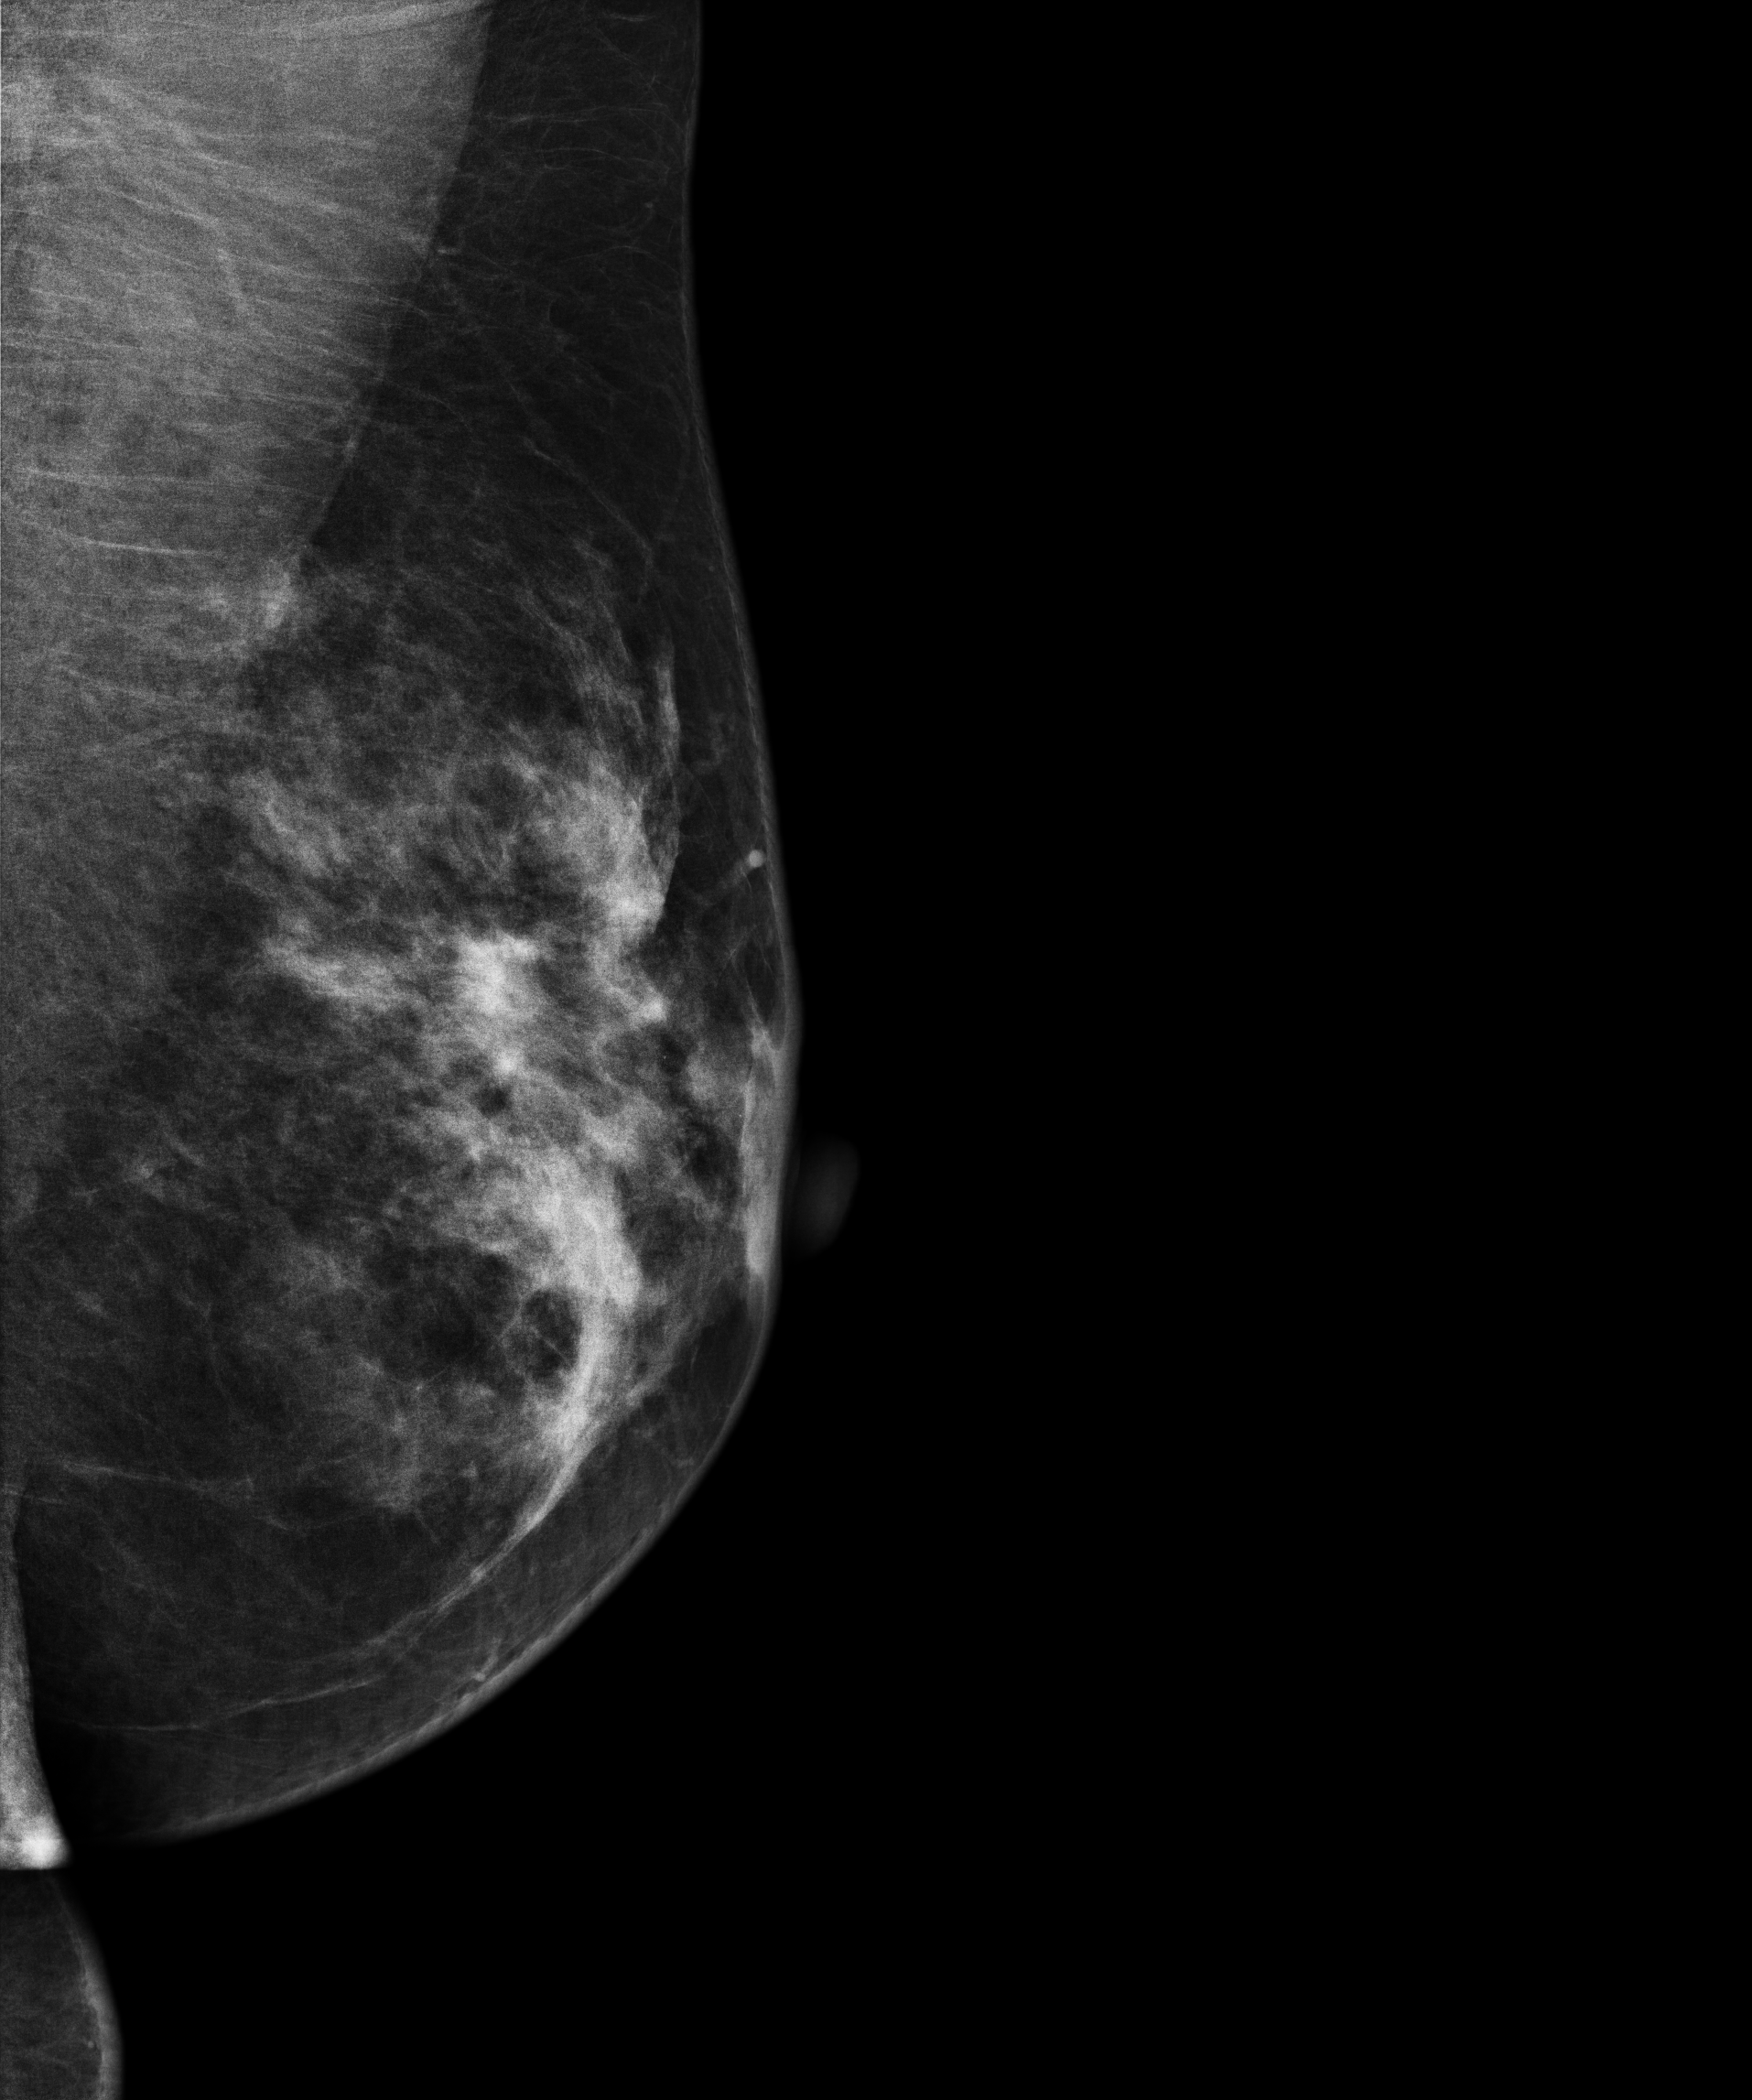
Digital mammography. Left breast, MLO projection. 43 y/o patient.
This breast has a mass, biopsy-confirmed benign.